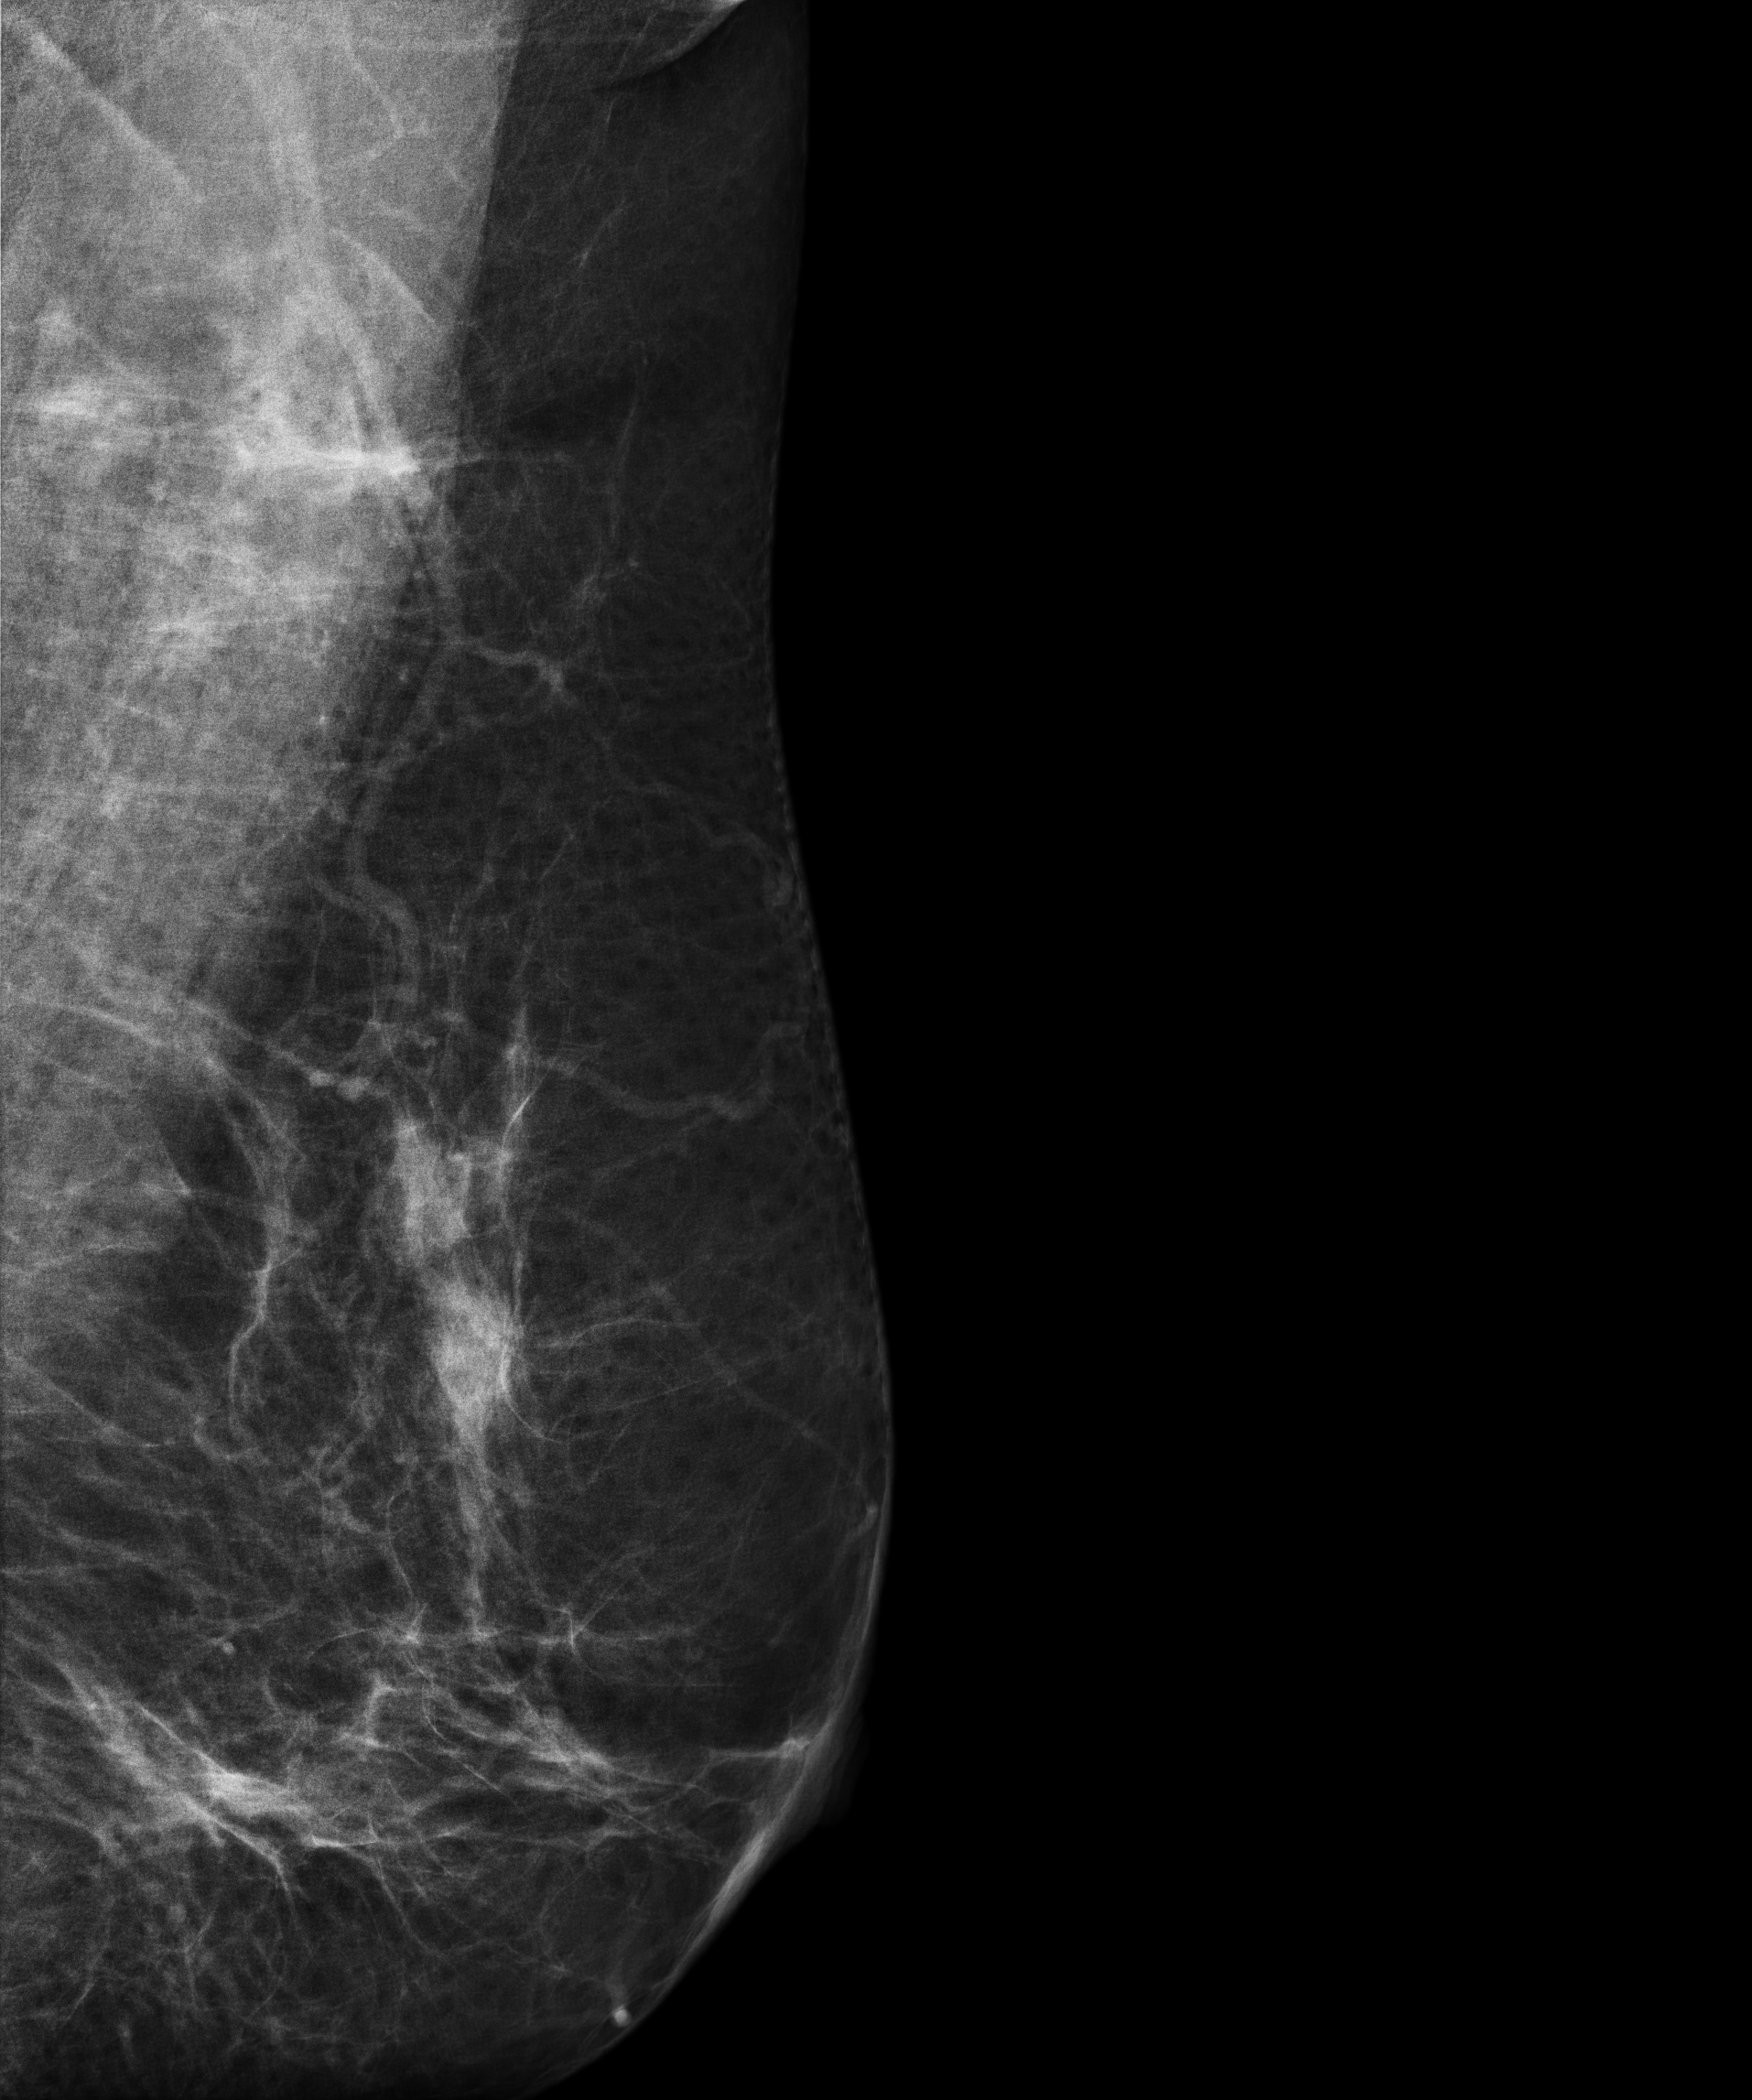
Mammogram — right MLO. 60 y/o patient.
Contralateral breast — no documented abnormality on this side.